Right-breast mammogram, MLO. 61-year-old patient.
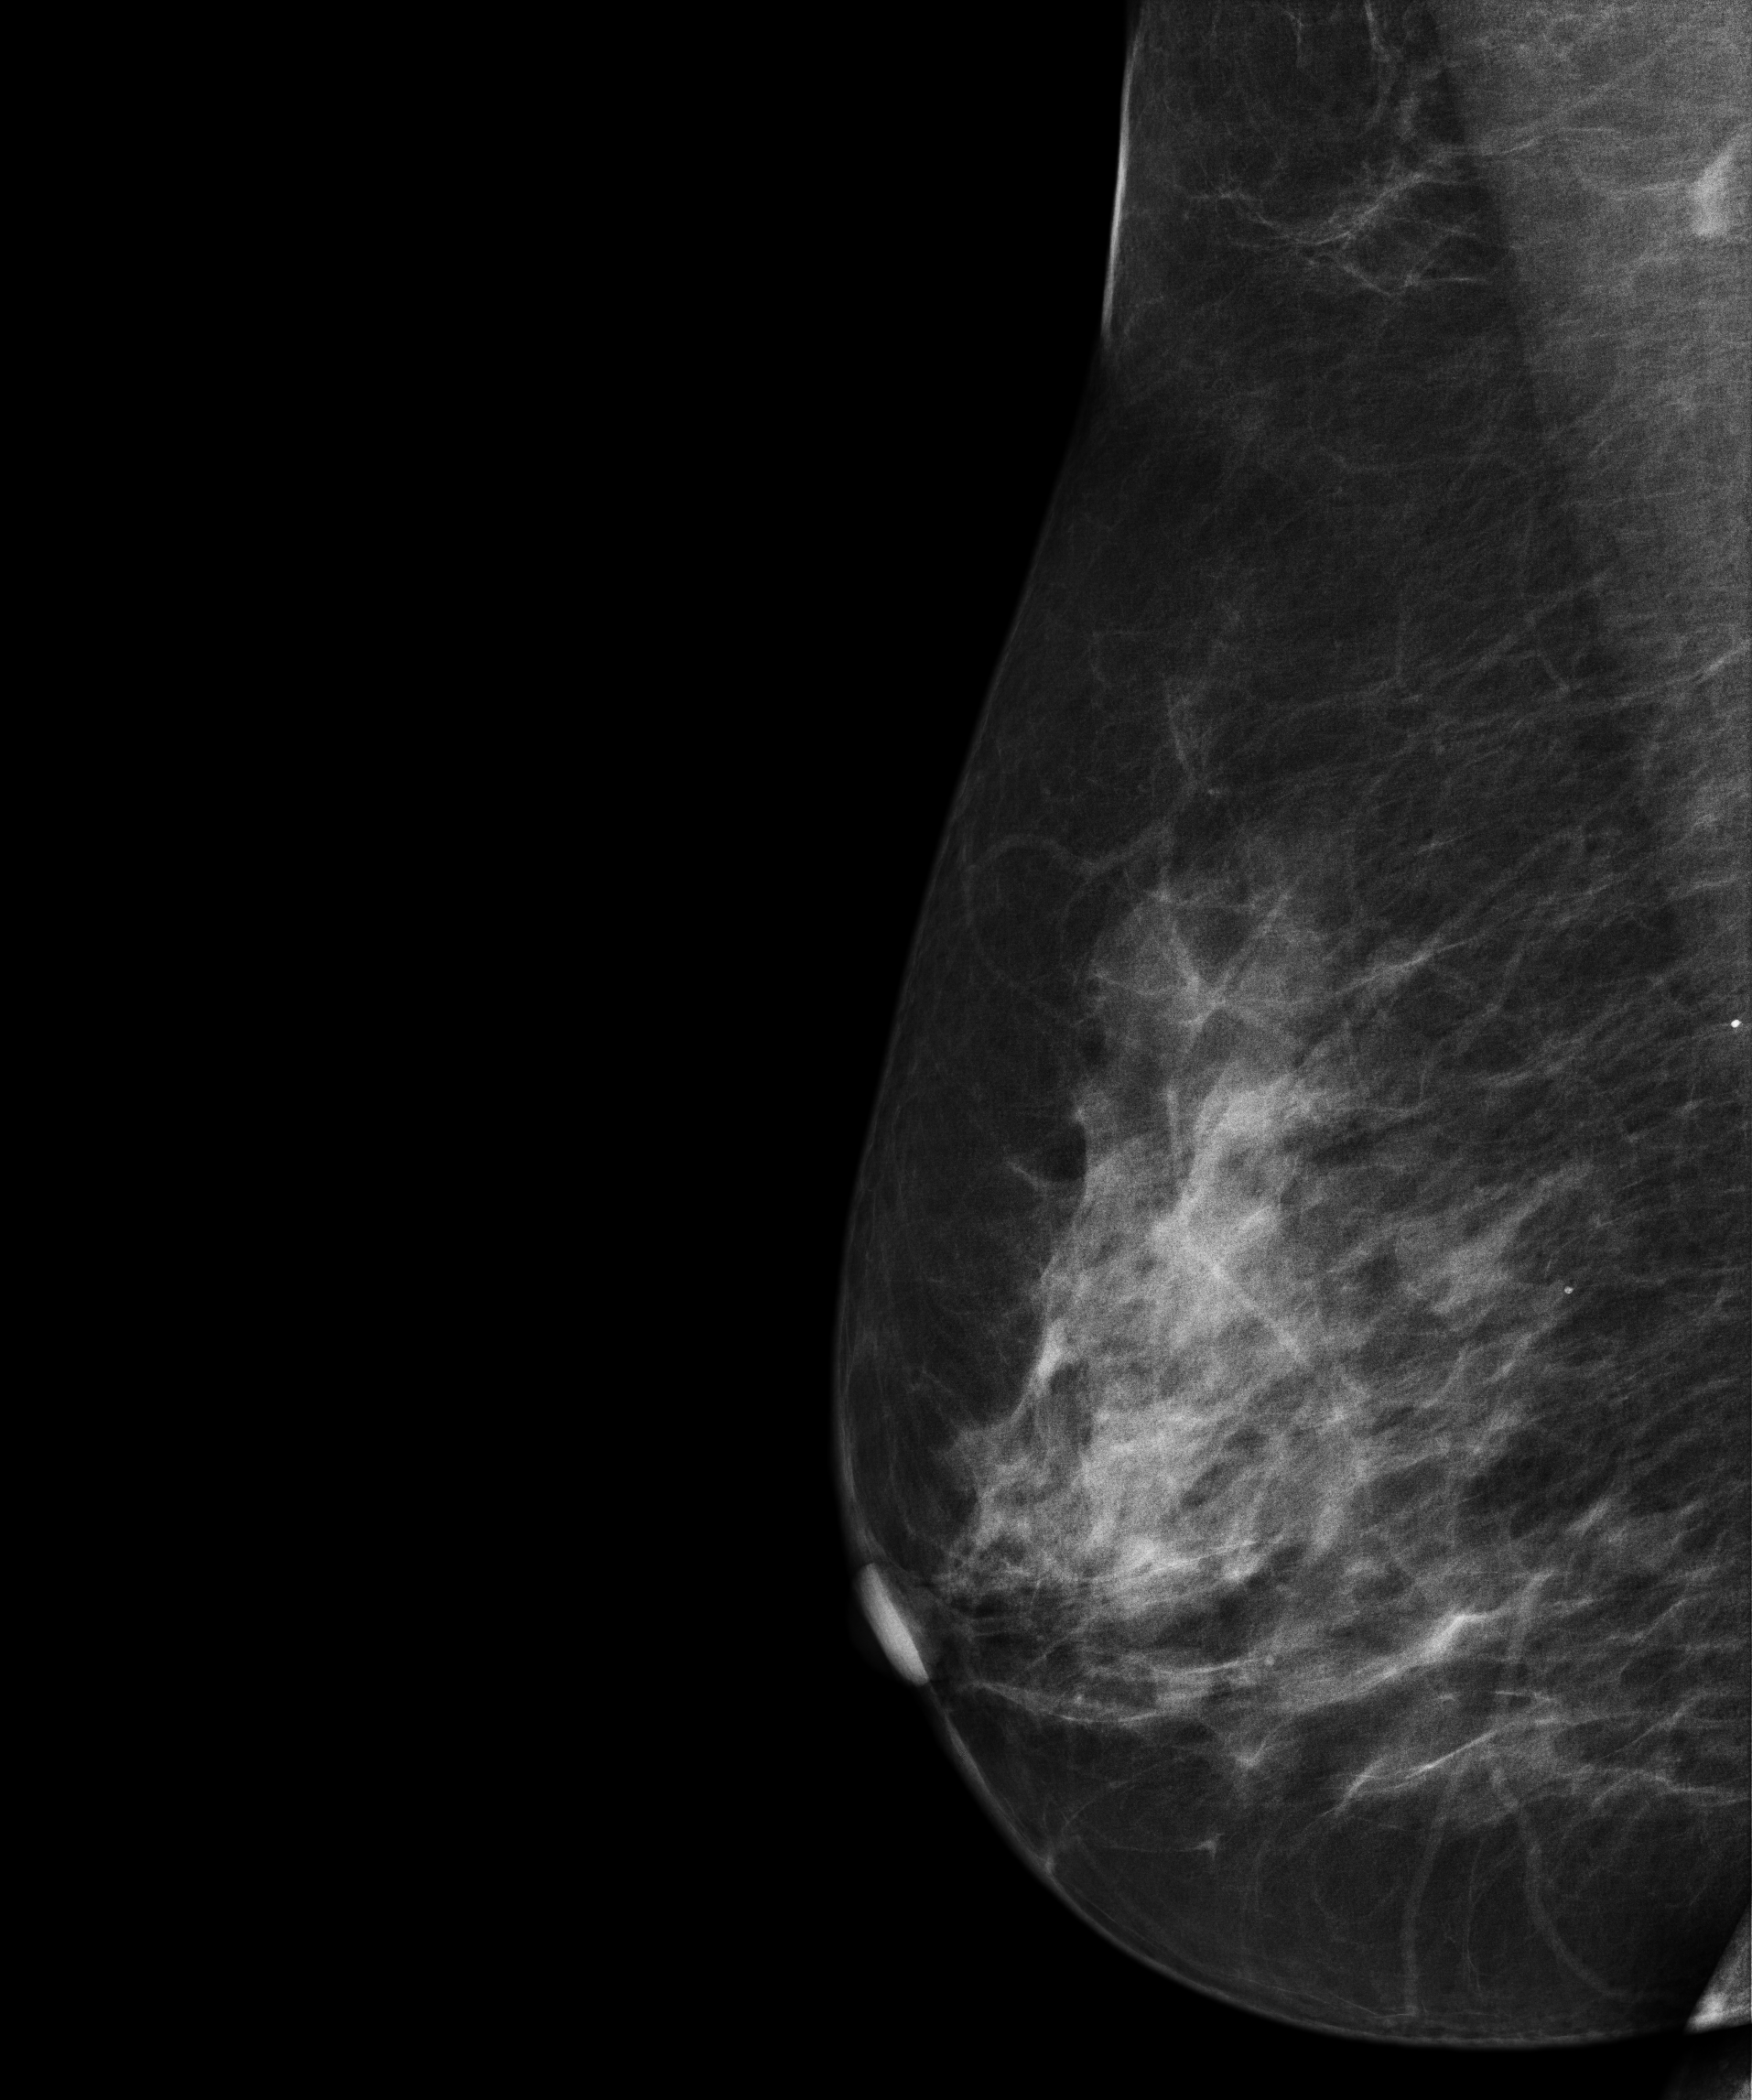
Contralateral breast — no documented abnormality on this side.